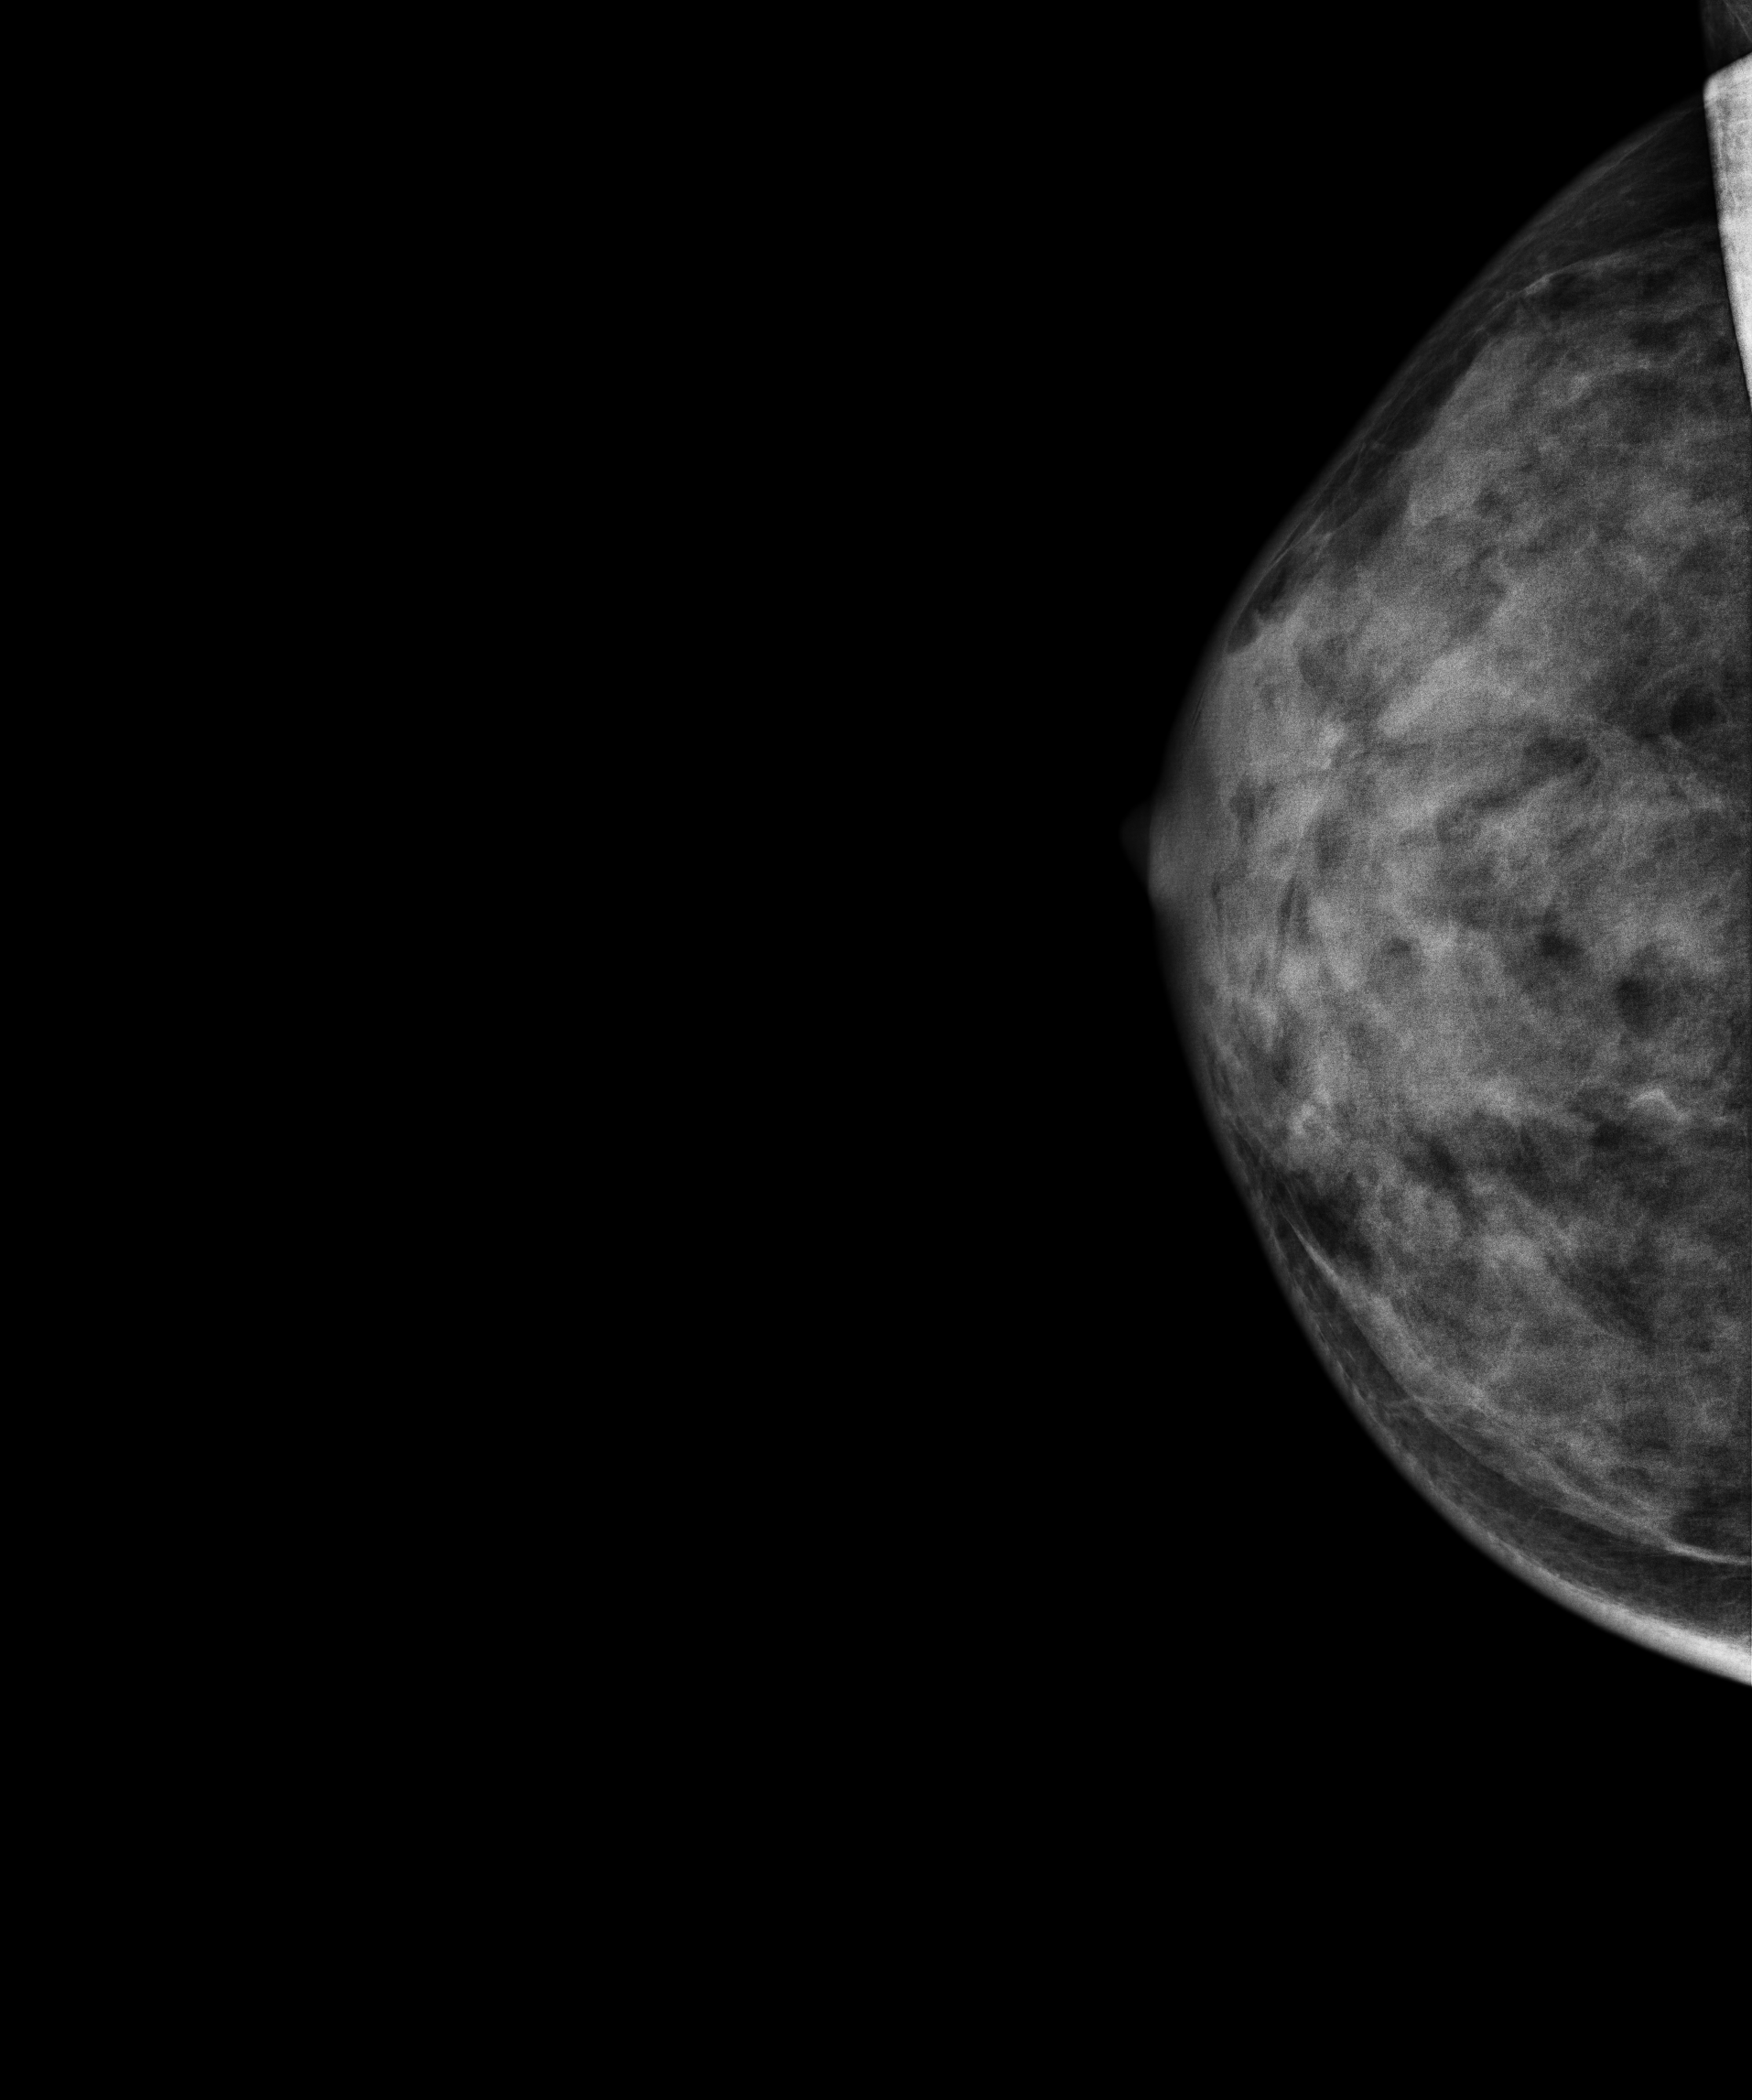
Cranio-caudal mammogram of the right breast. 49-year-old patient.
This breast has a mass, biopsy-confirmed malignant.